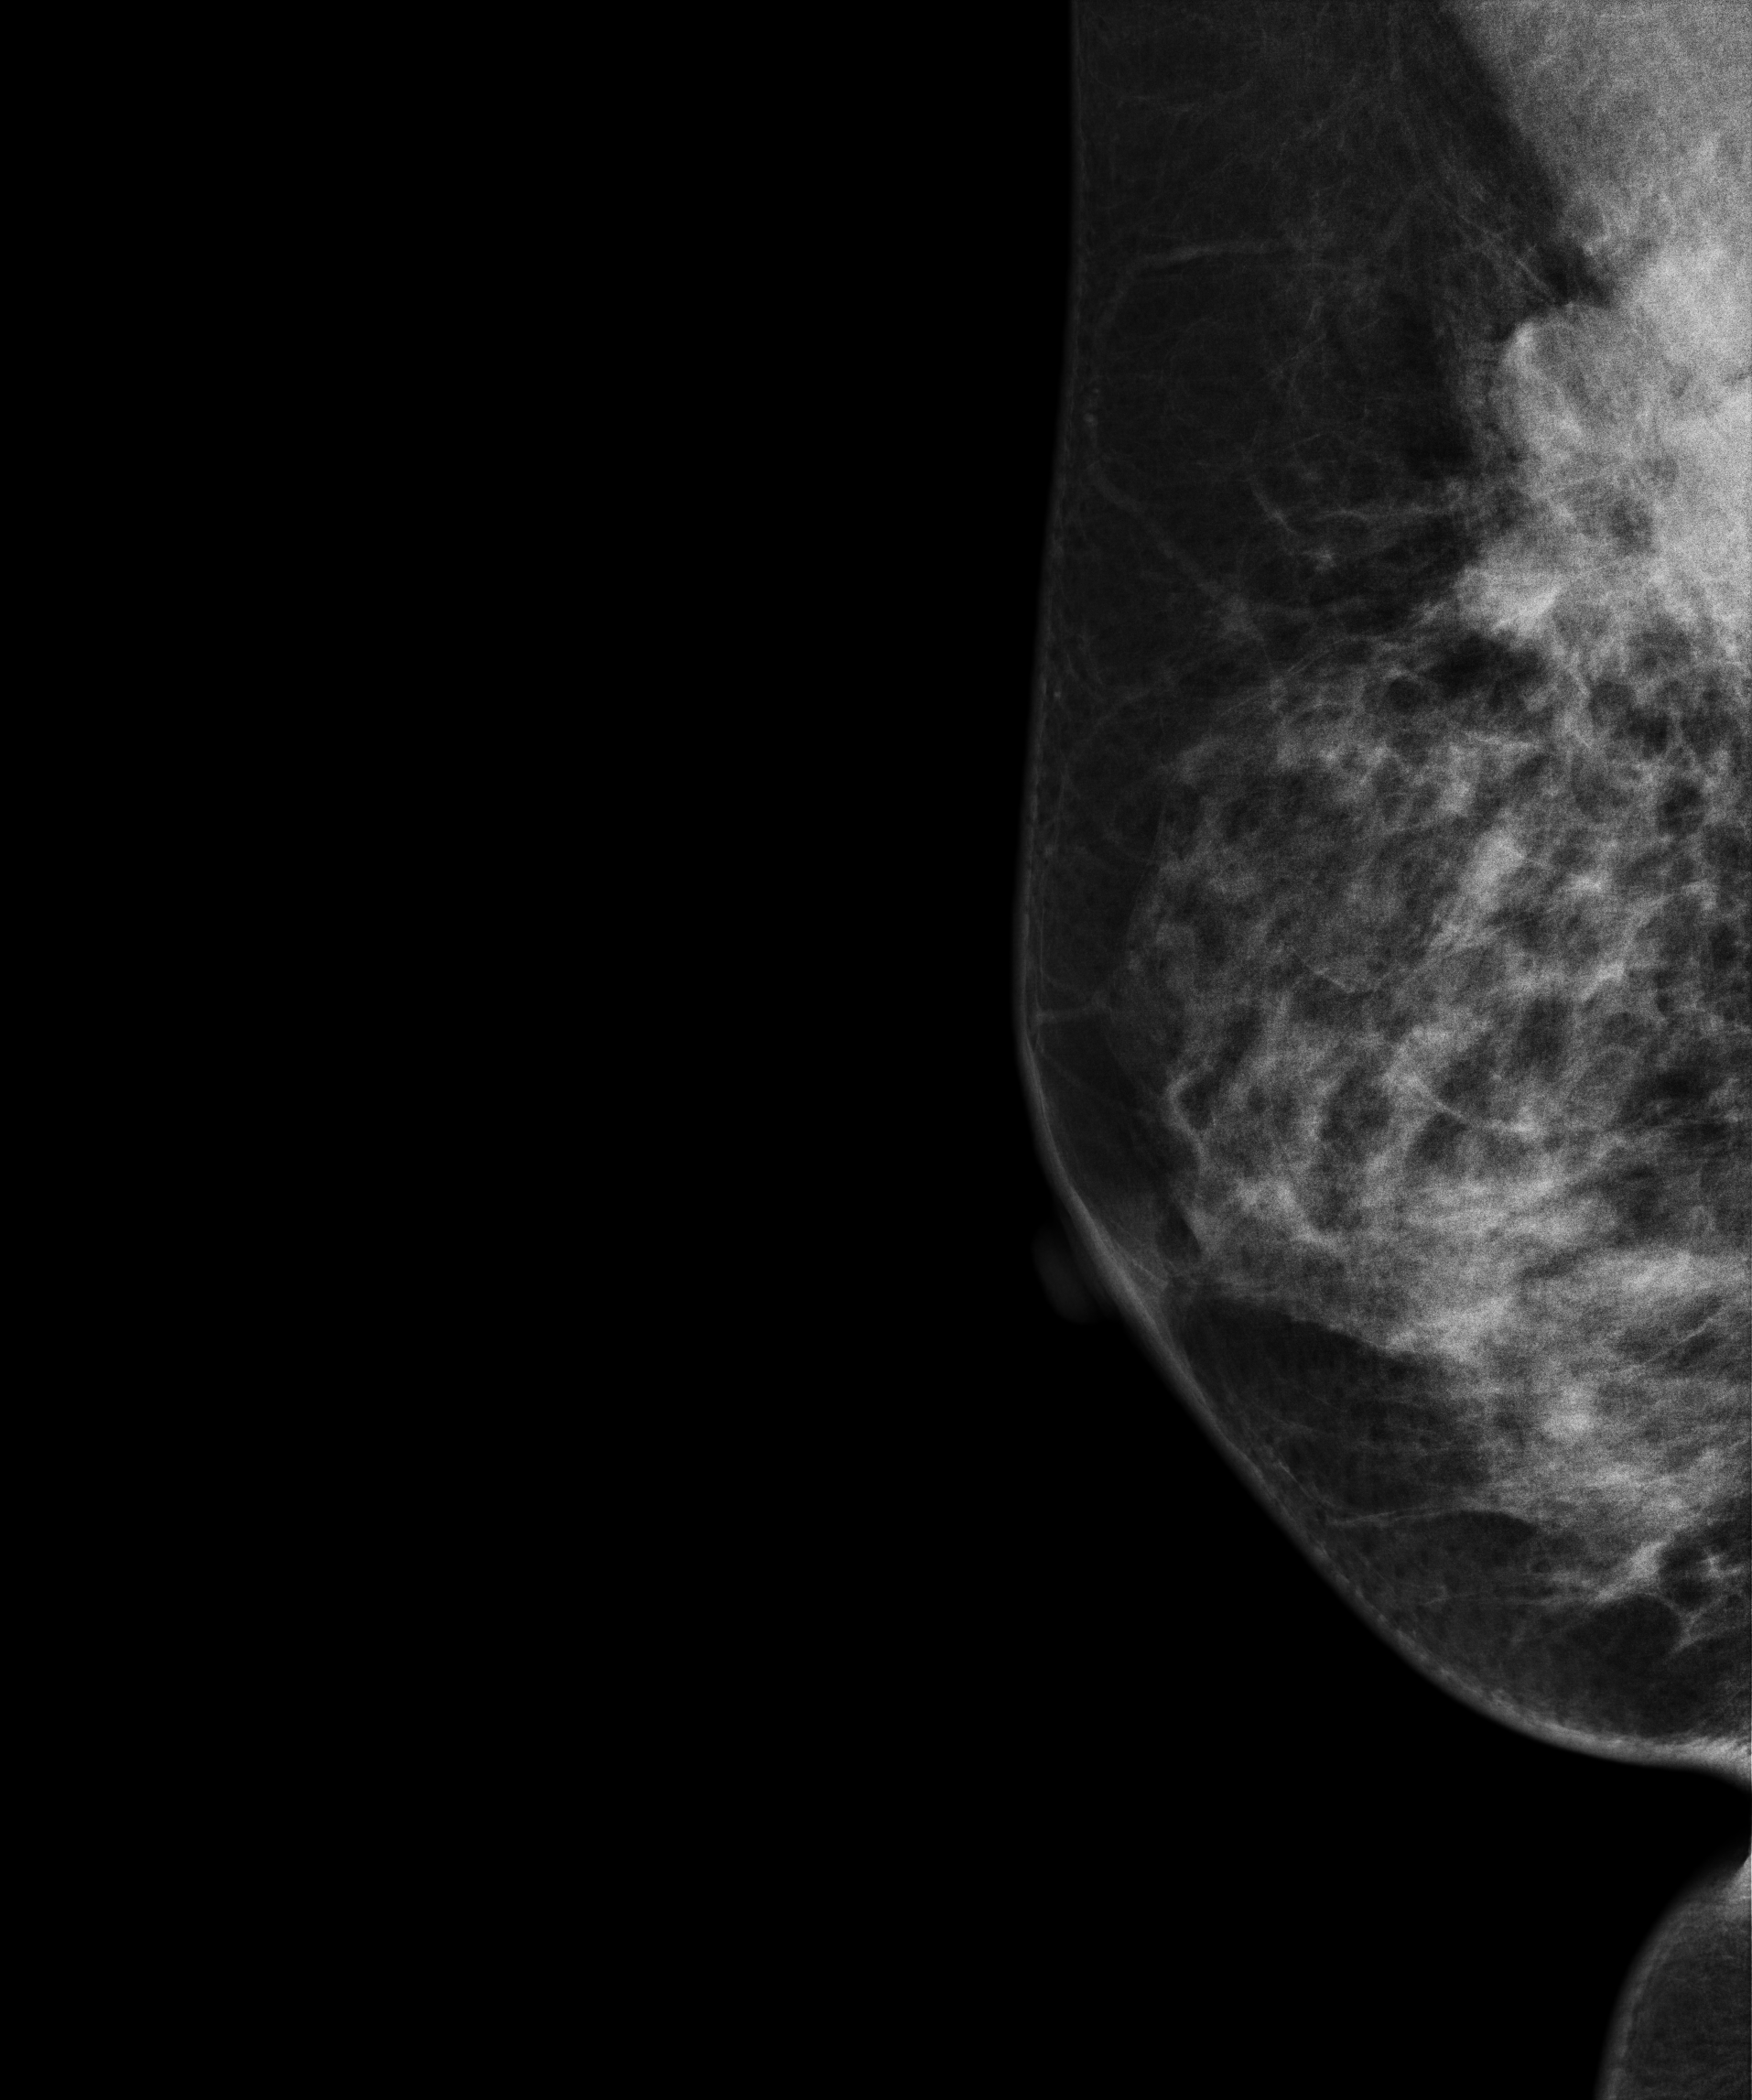
Mammogram — right MLO. 34-year-old patient.
This breast has a mass, pathology-confirmed malignant. Molecular subtype: triple-negative.